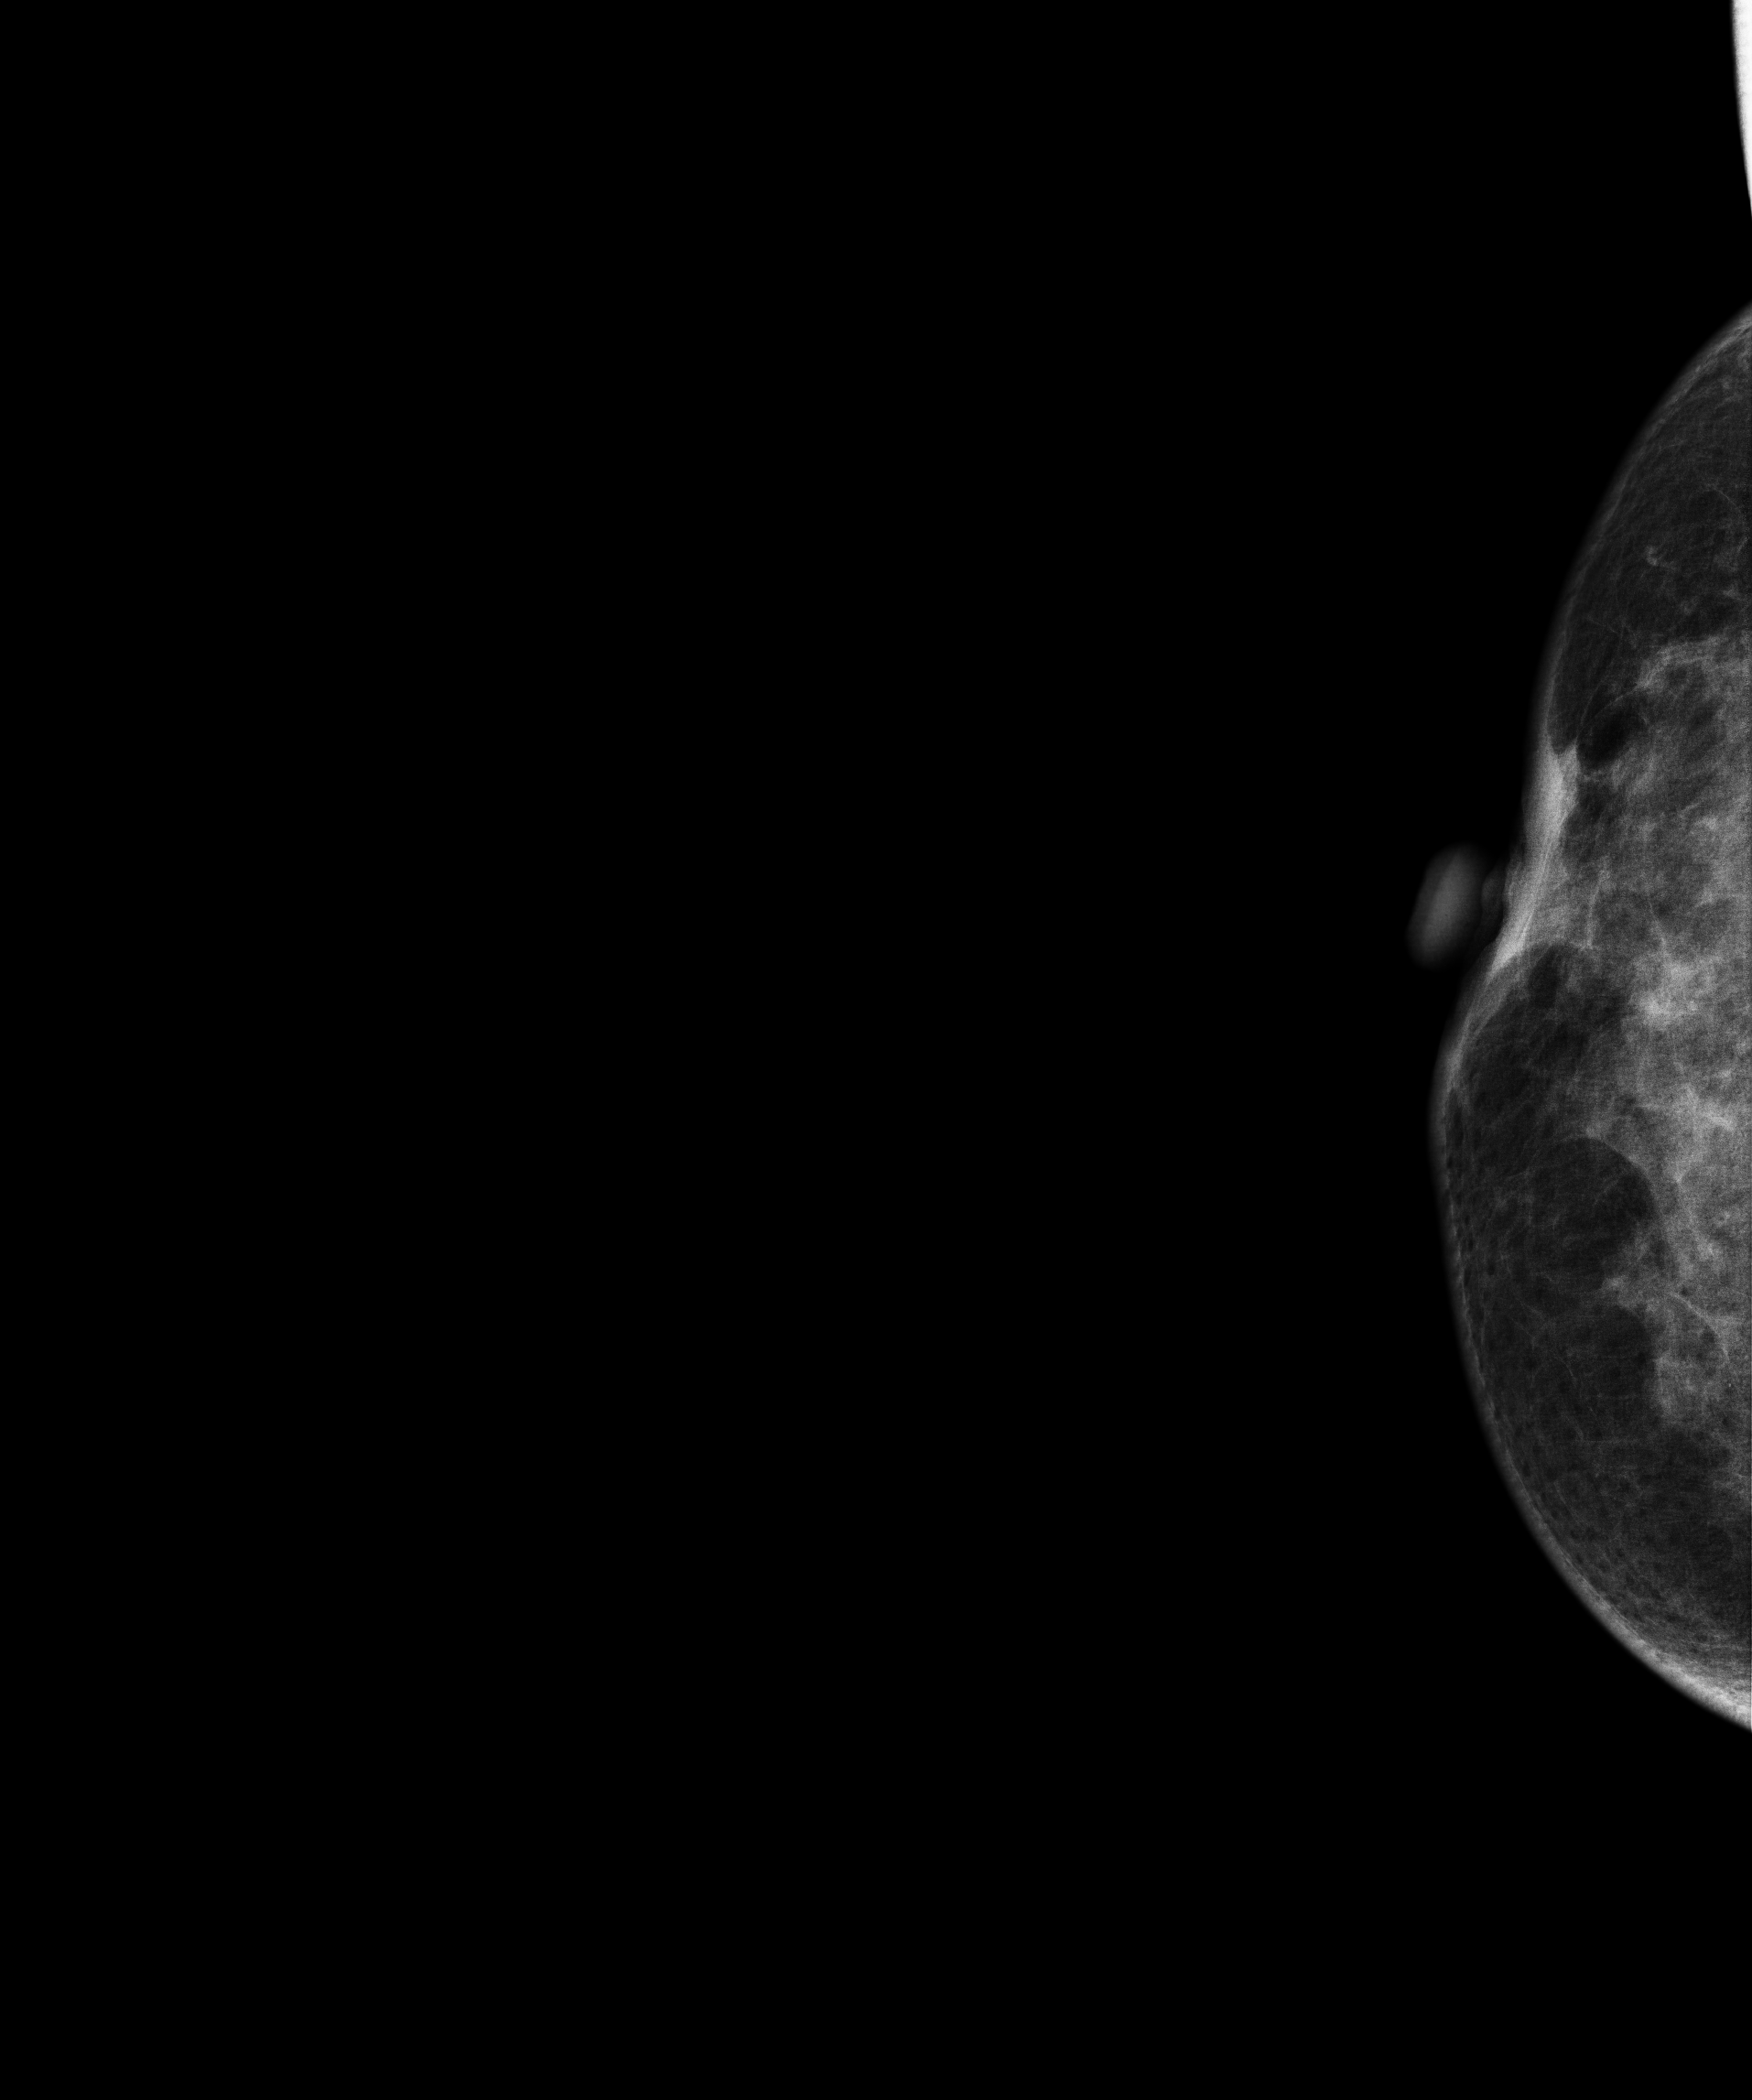
Right-breast mammogram, cranio-caudal. 37-year-old patient.
This breast has a mass, pathology-confirmed malignant. Molecular subtype: luminal B.